Mammogram — right CC. 45-year-old patient.
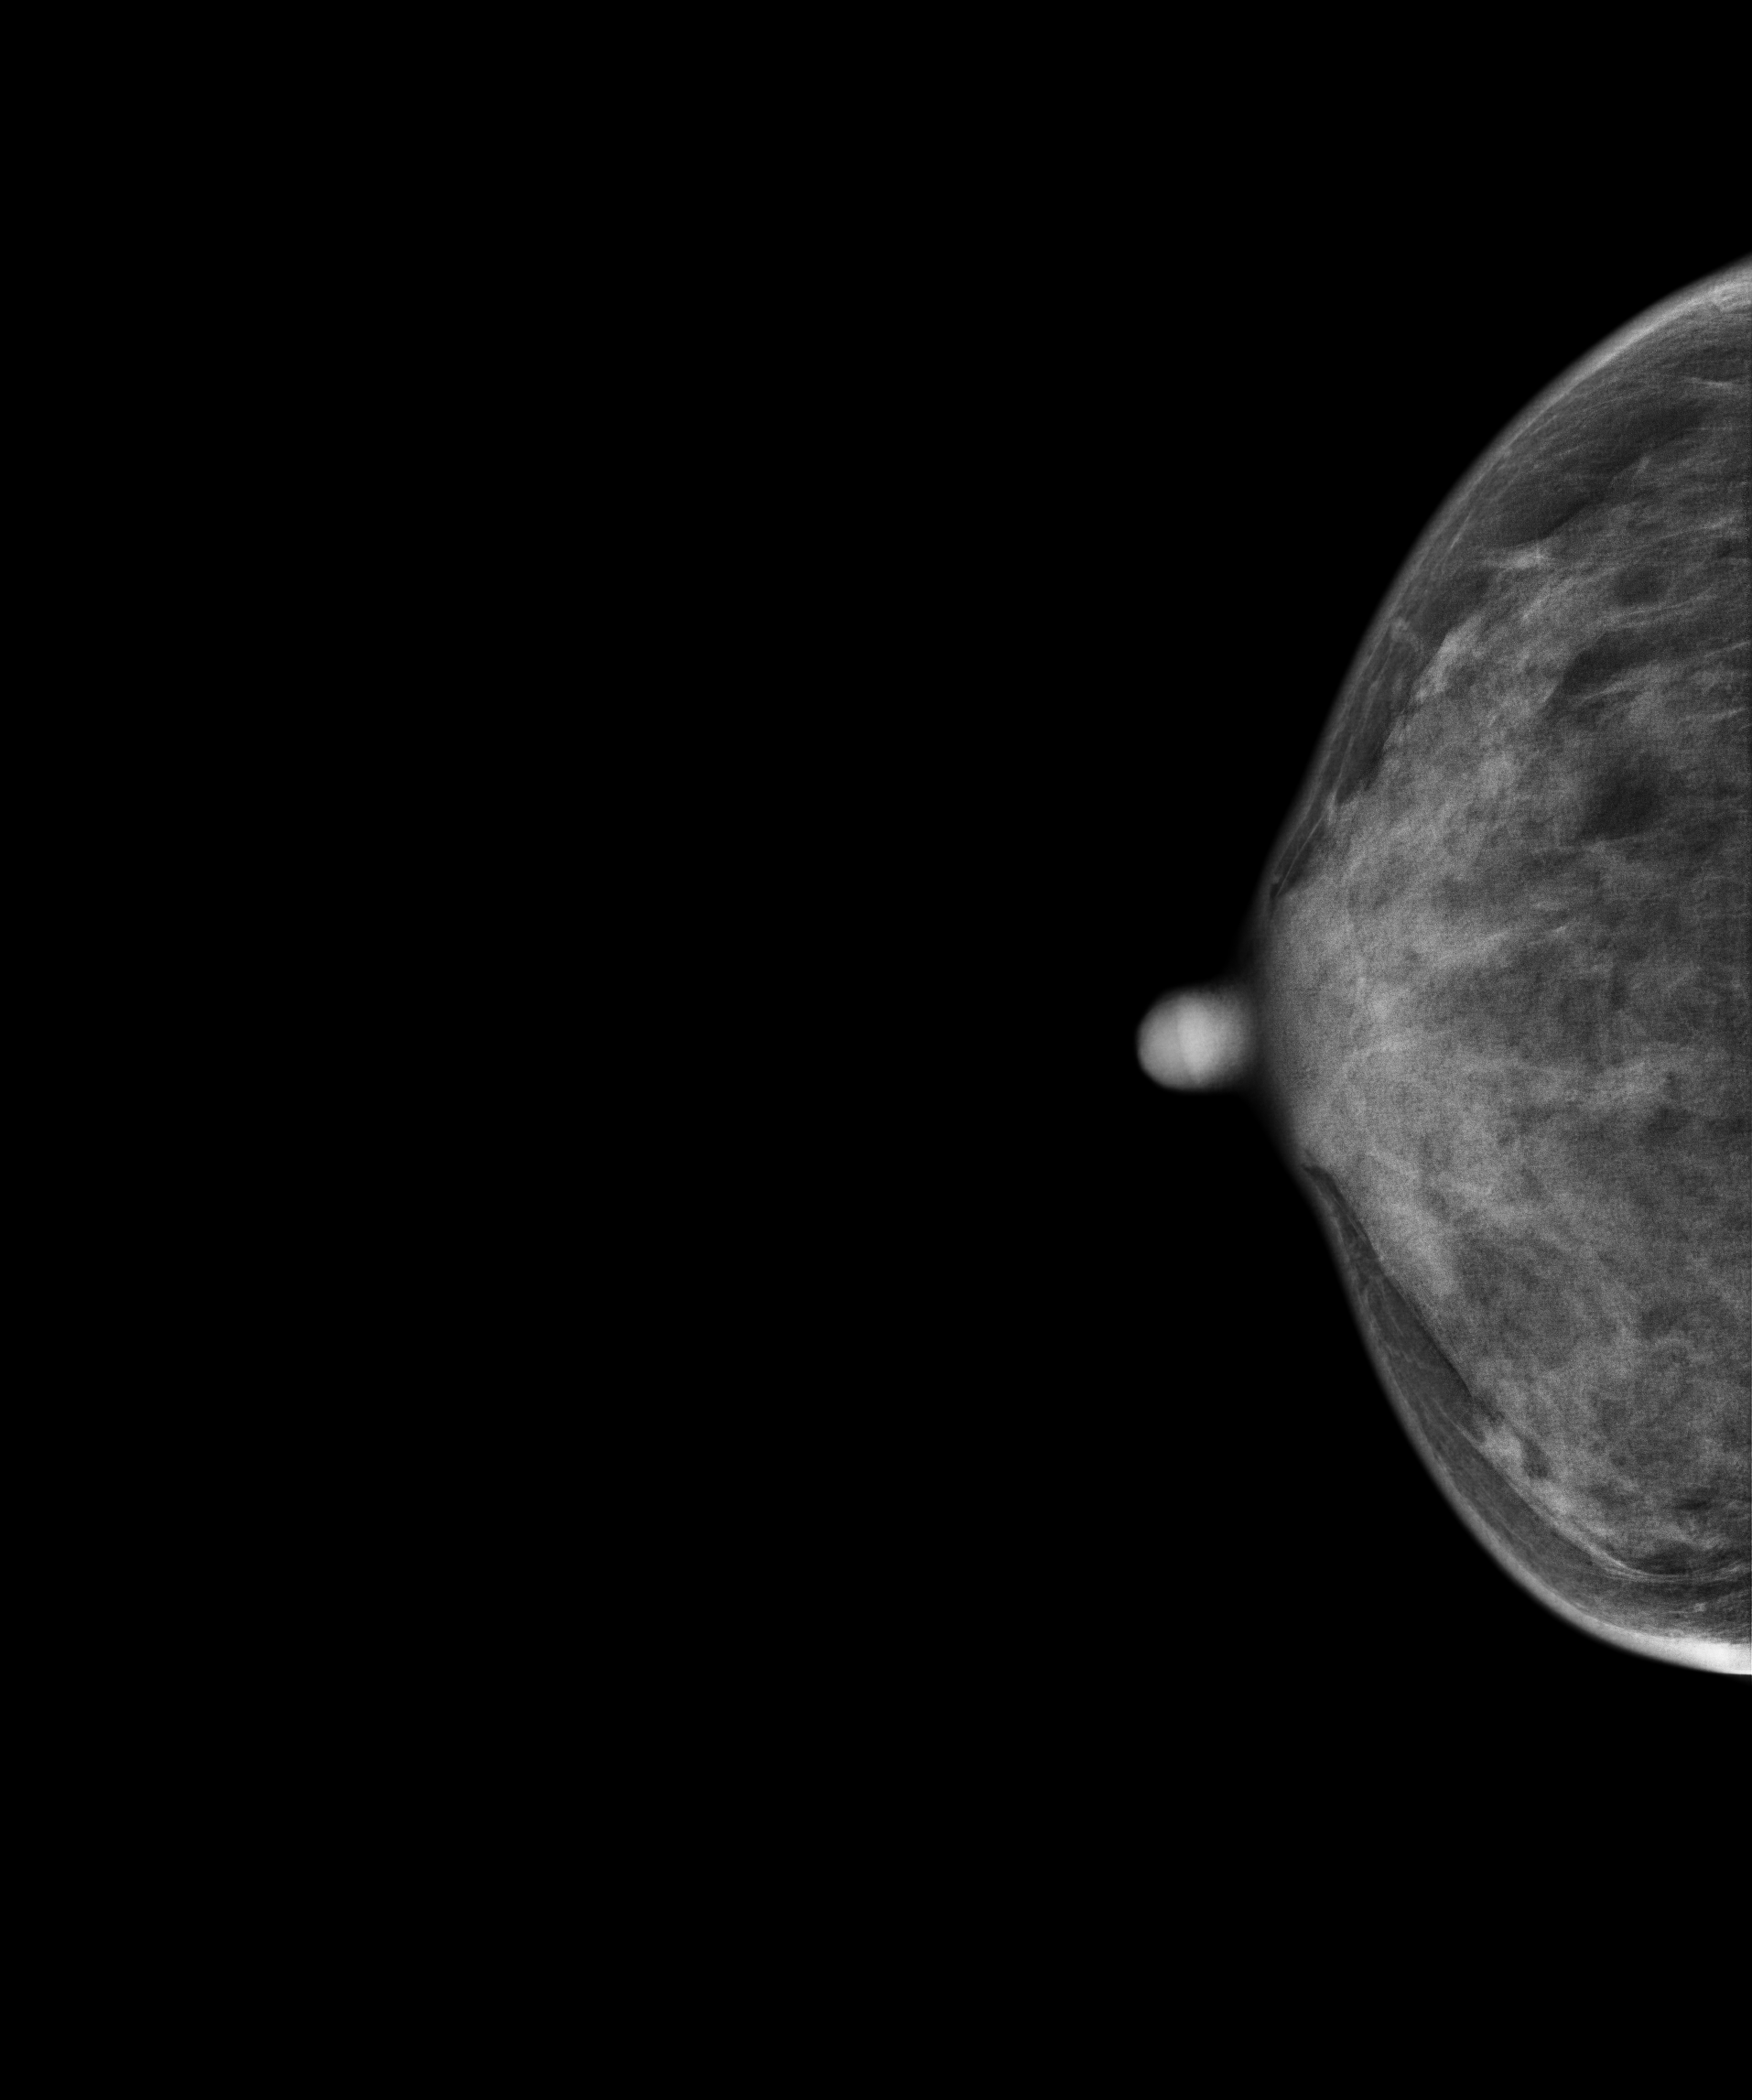
This breast has calcifications, biopsy-confirmed benign.